CC mammogram of the right breast. 84-year-old patient.
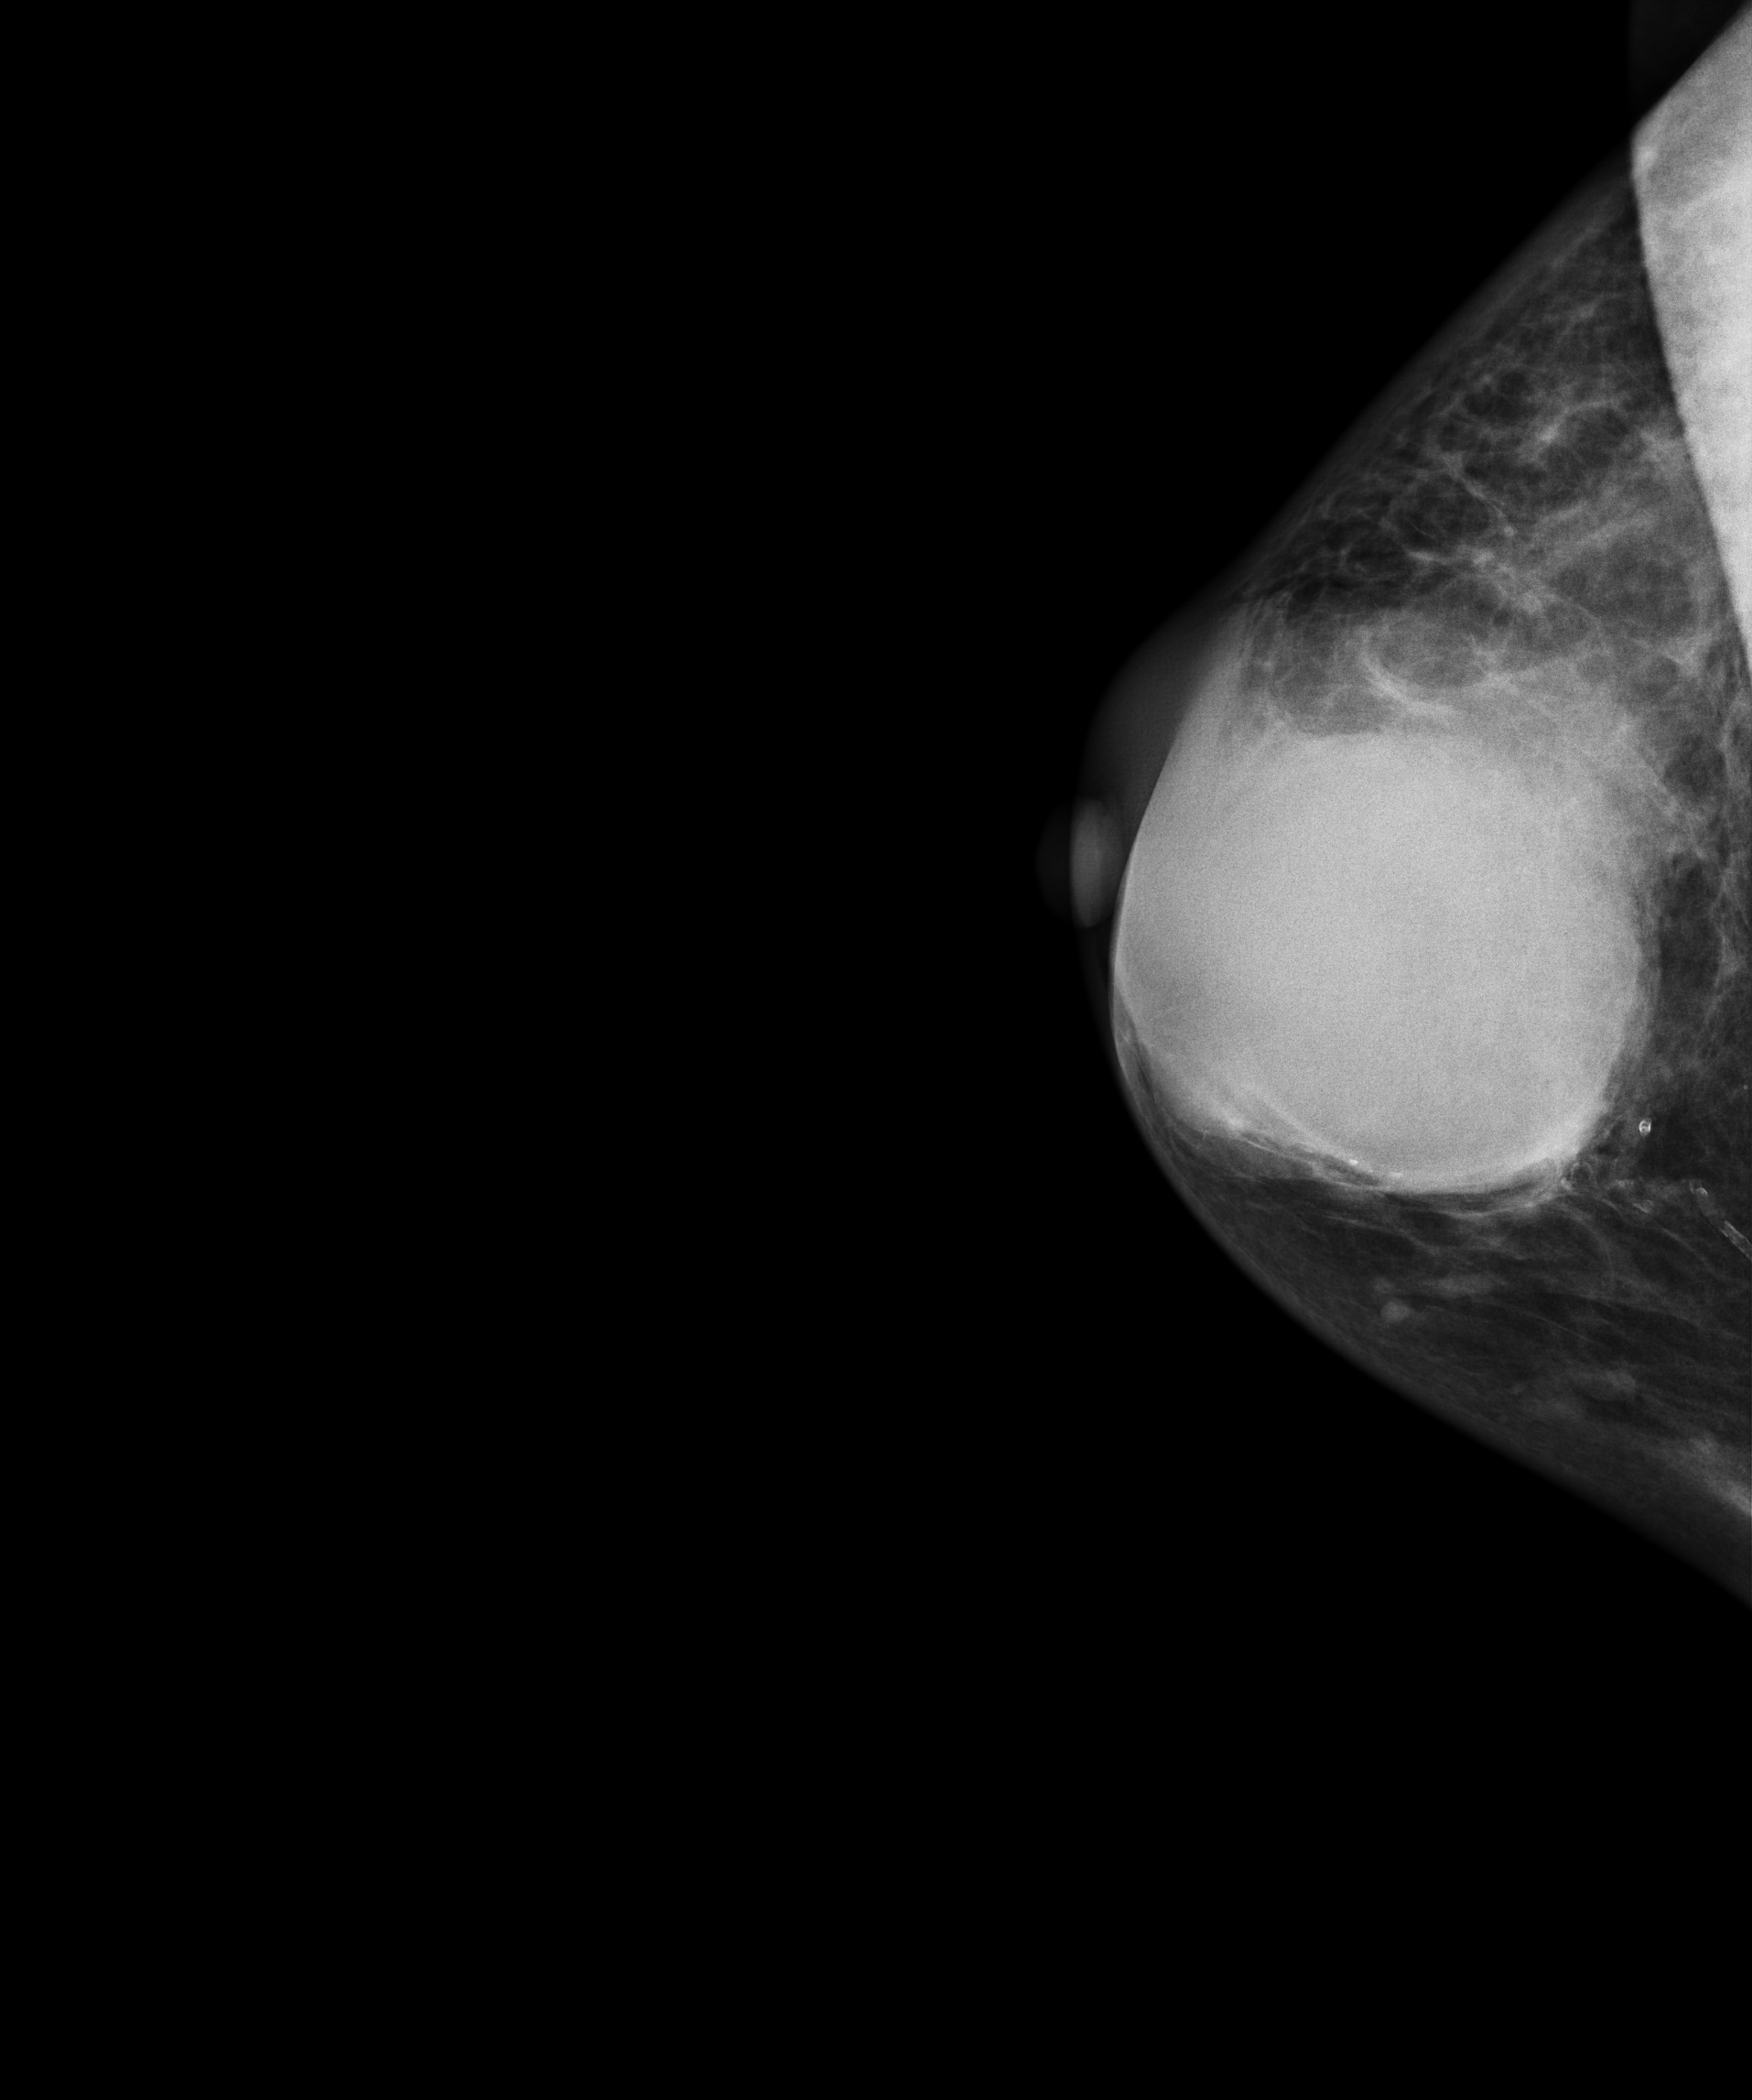
This breast has a mass, biopsy-confirmed benign.